Right-breast mammogram, MLO. Patient age 64.
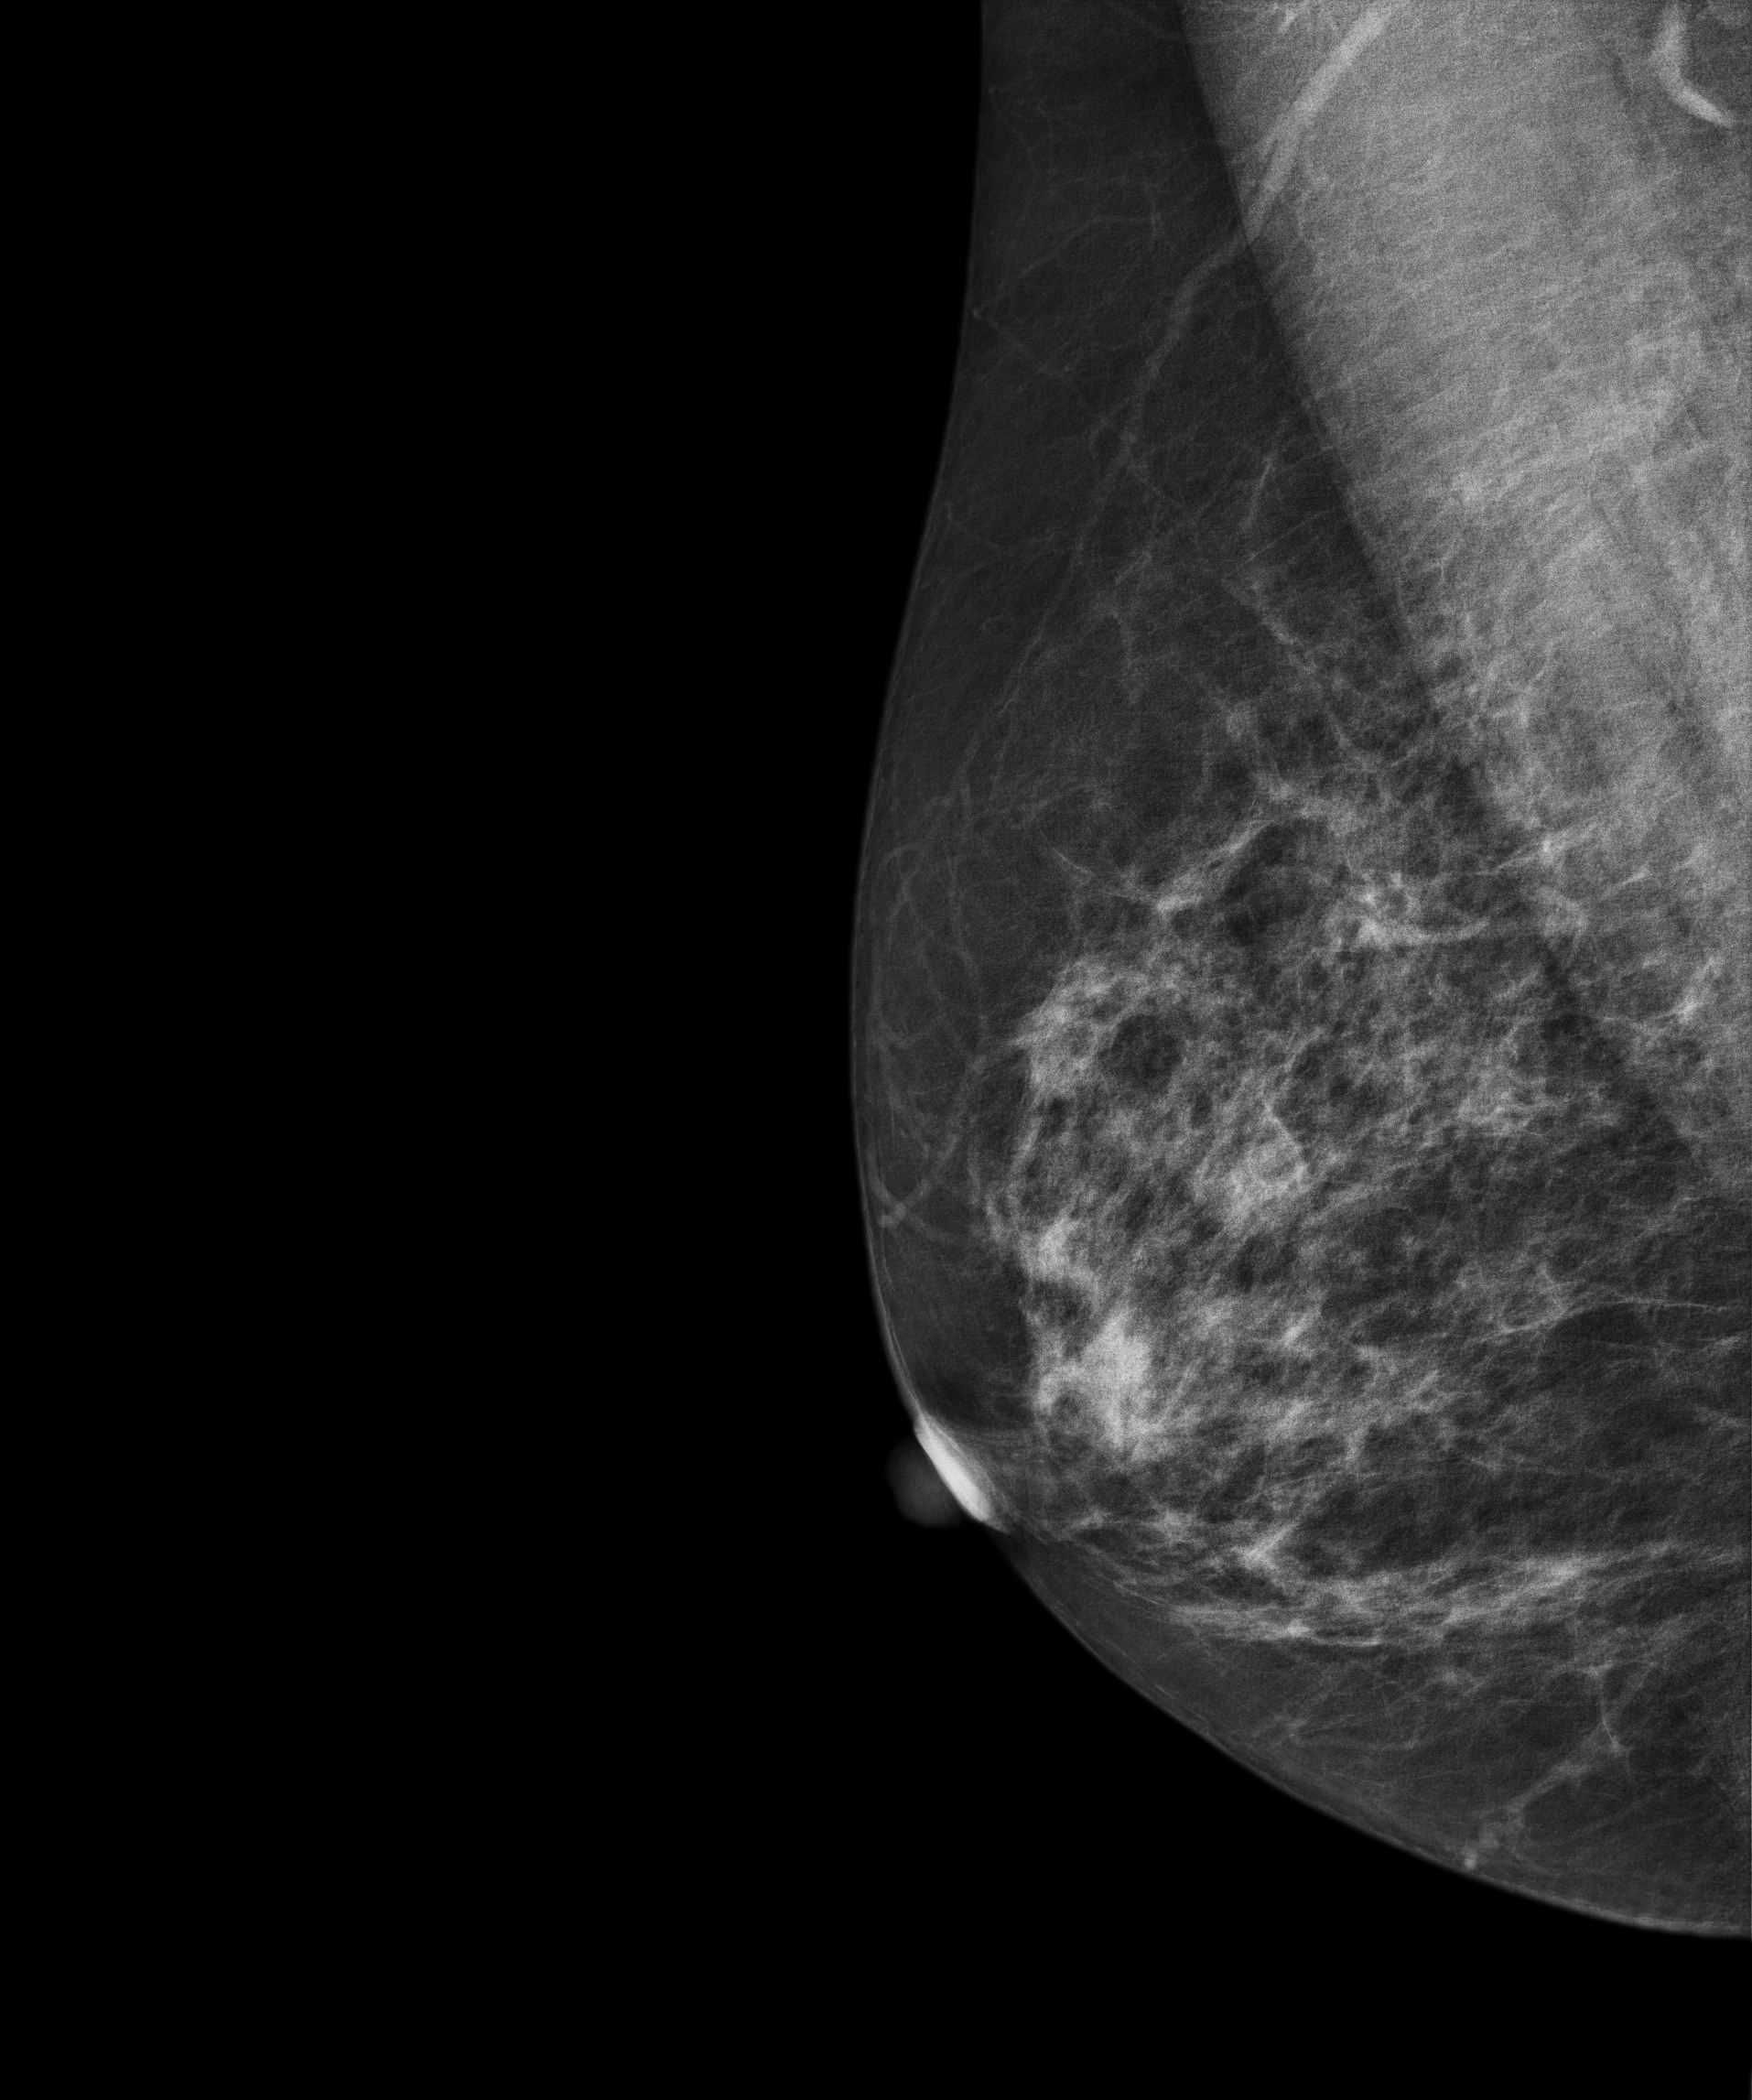
Contralateral breast — no documented abnormality on this side.